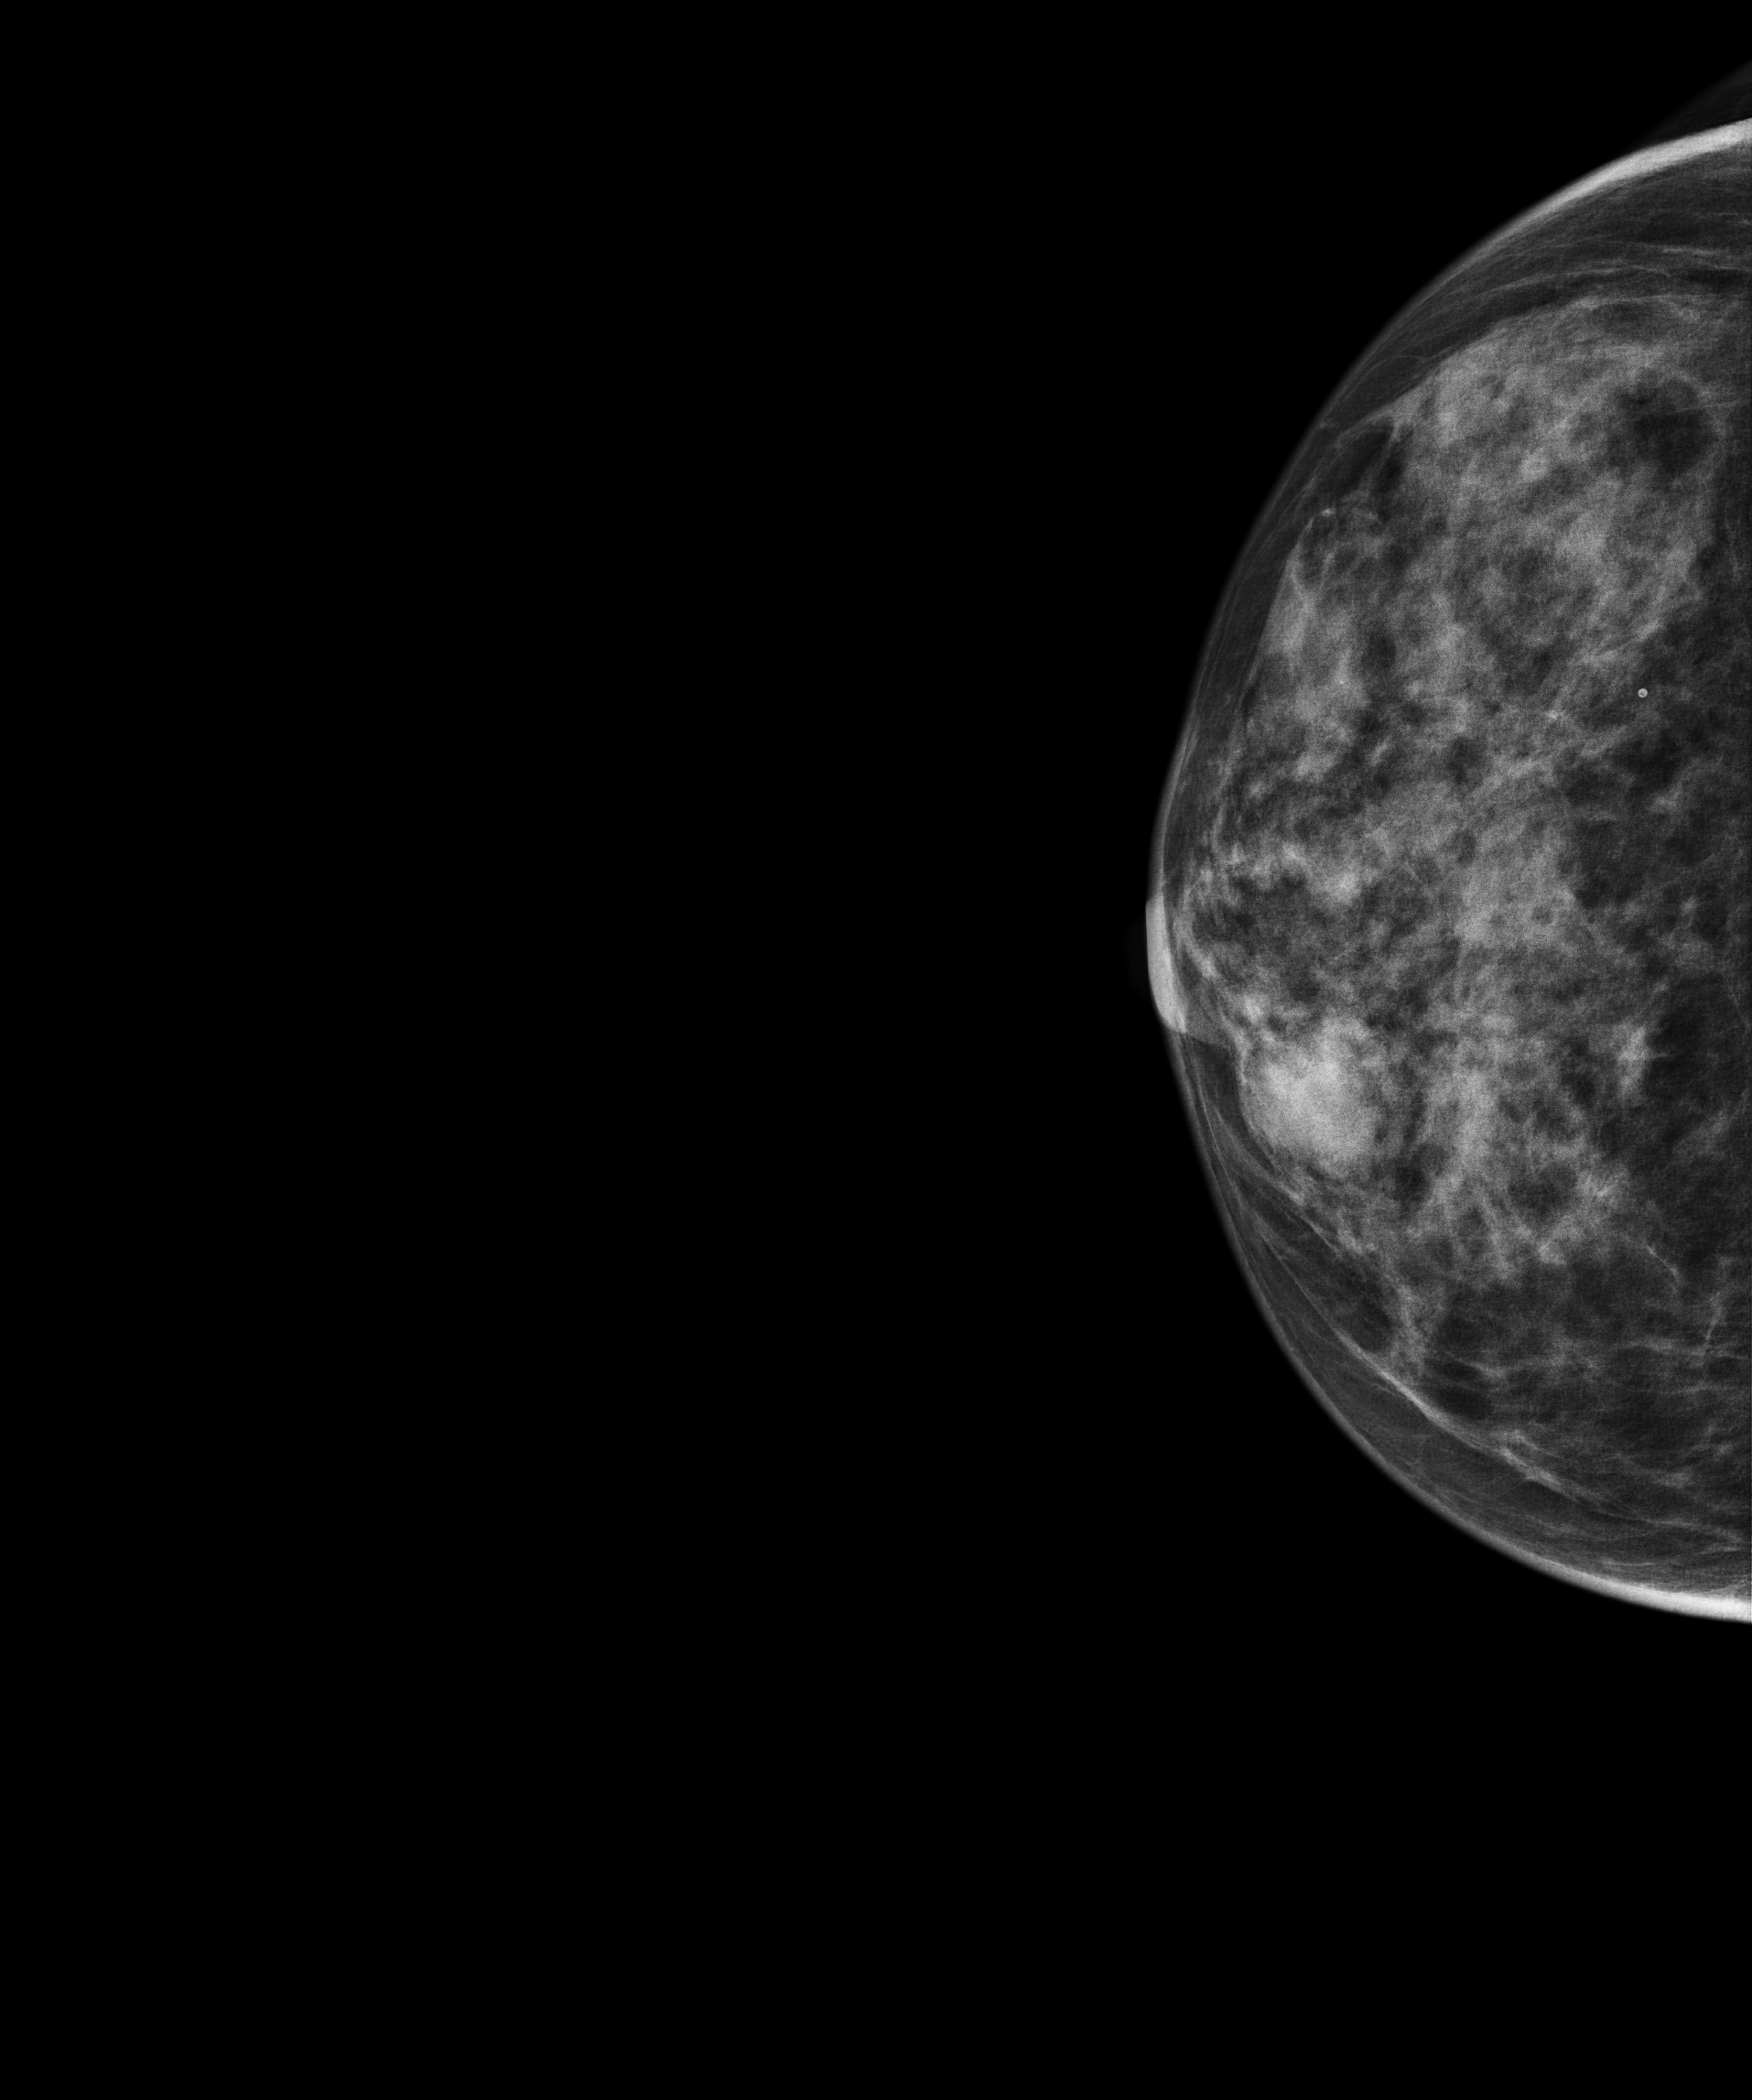
CC mammogram of the right breast. Patient age 33.
This breast has a mass, histologically confirmed benign.